Left-breast mammogram, MLO. 61 y/o patient.
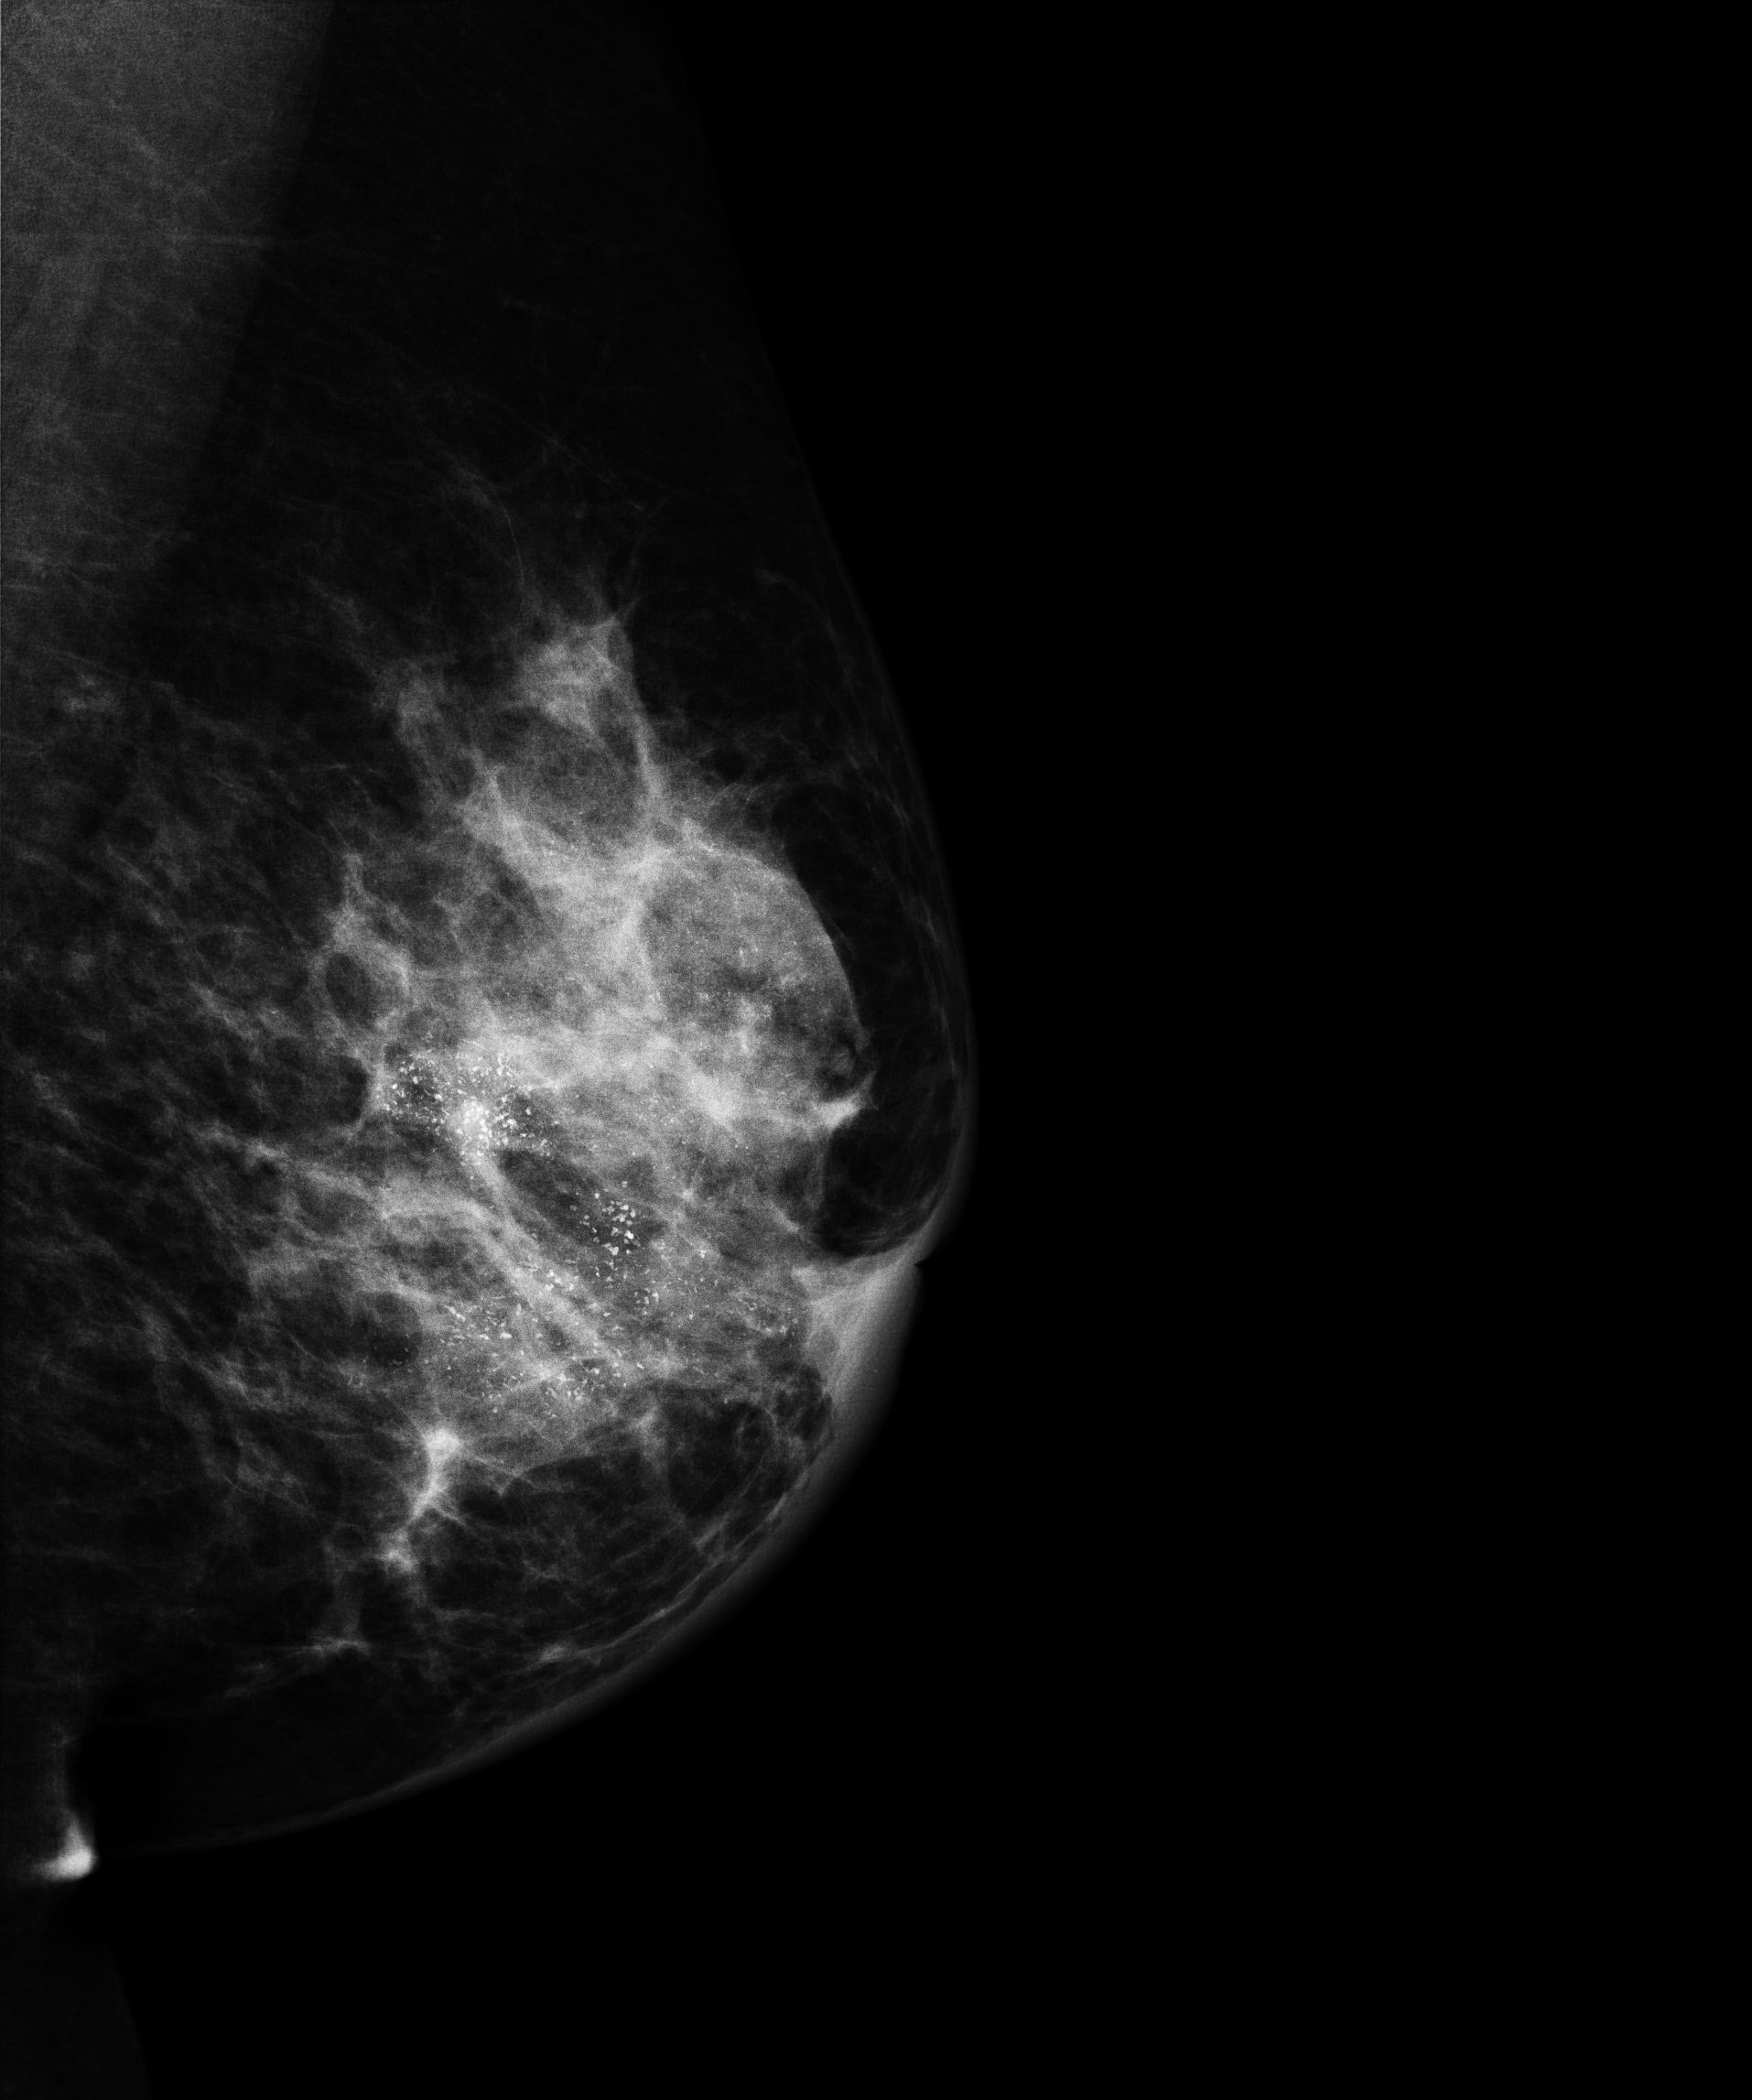
This breast has calcifications, pathology-confirmed malignant. Molecular subtype: HER2-enriched.